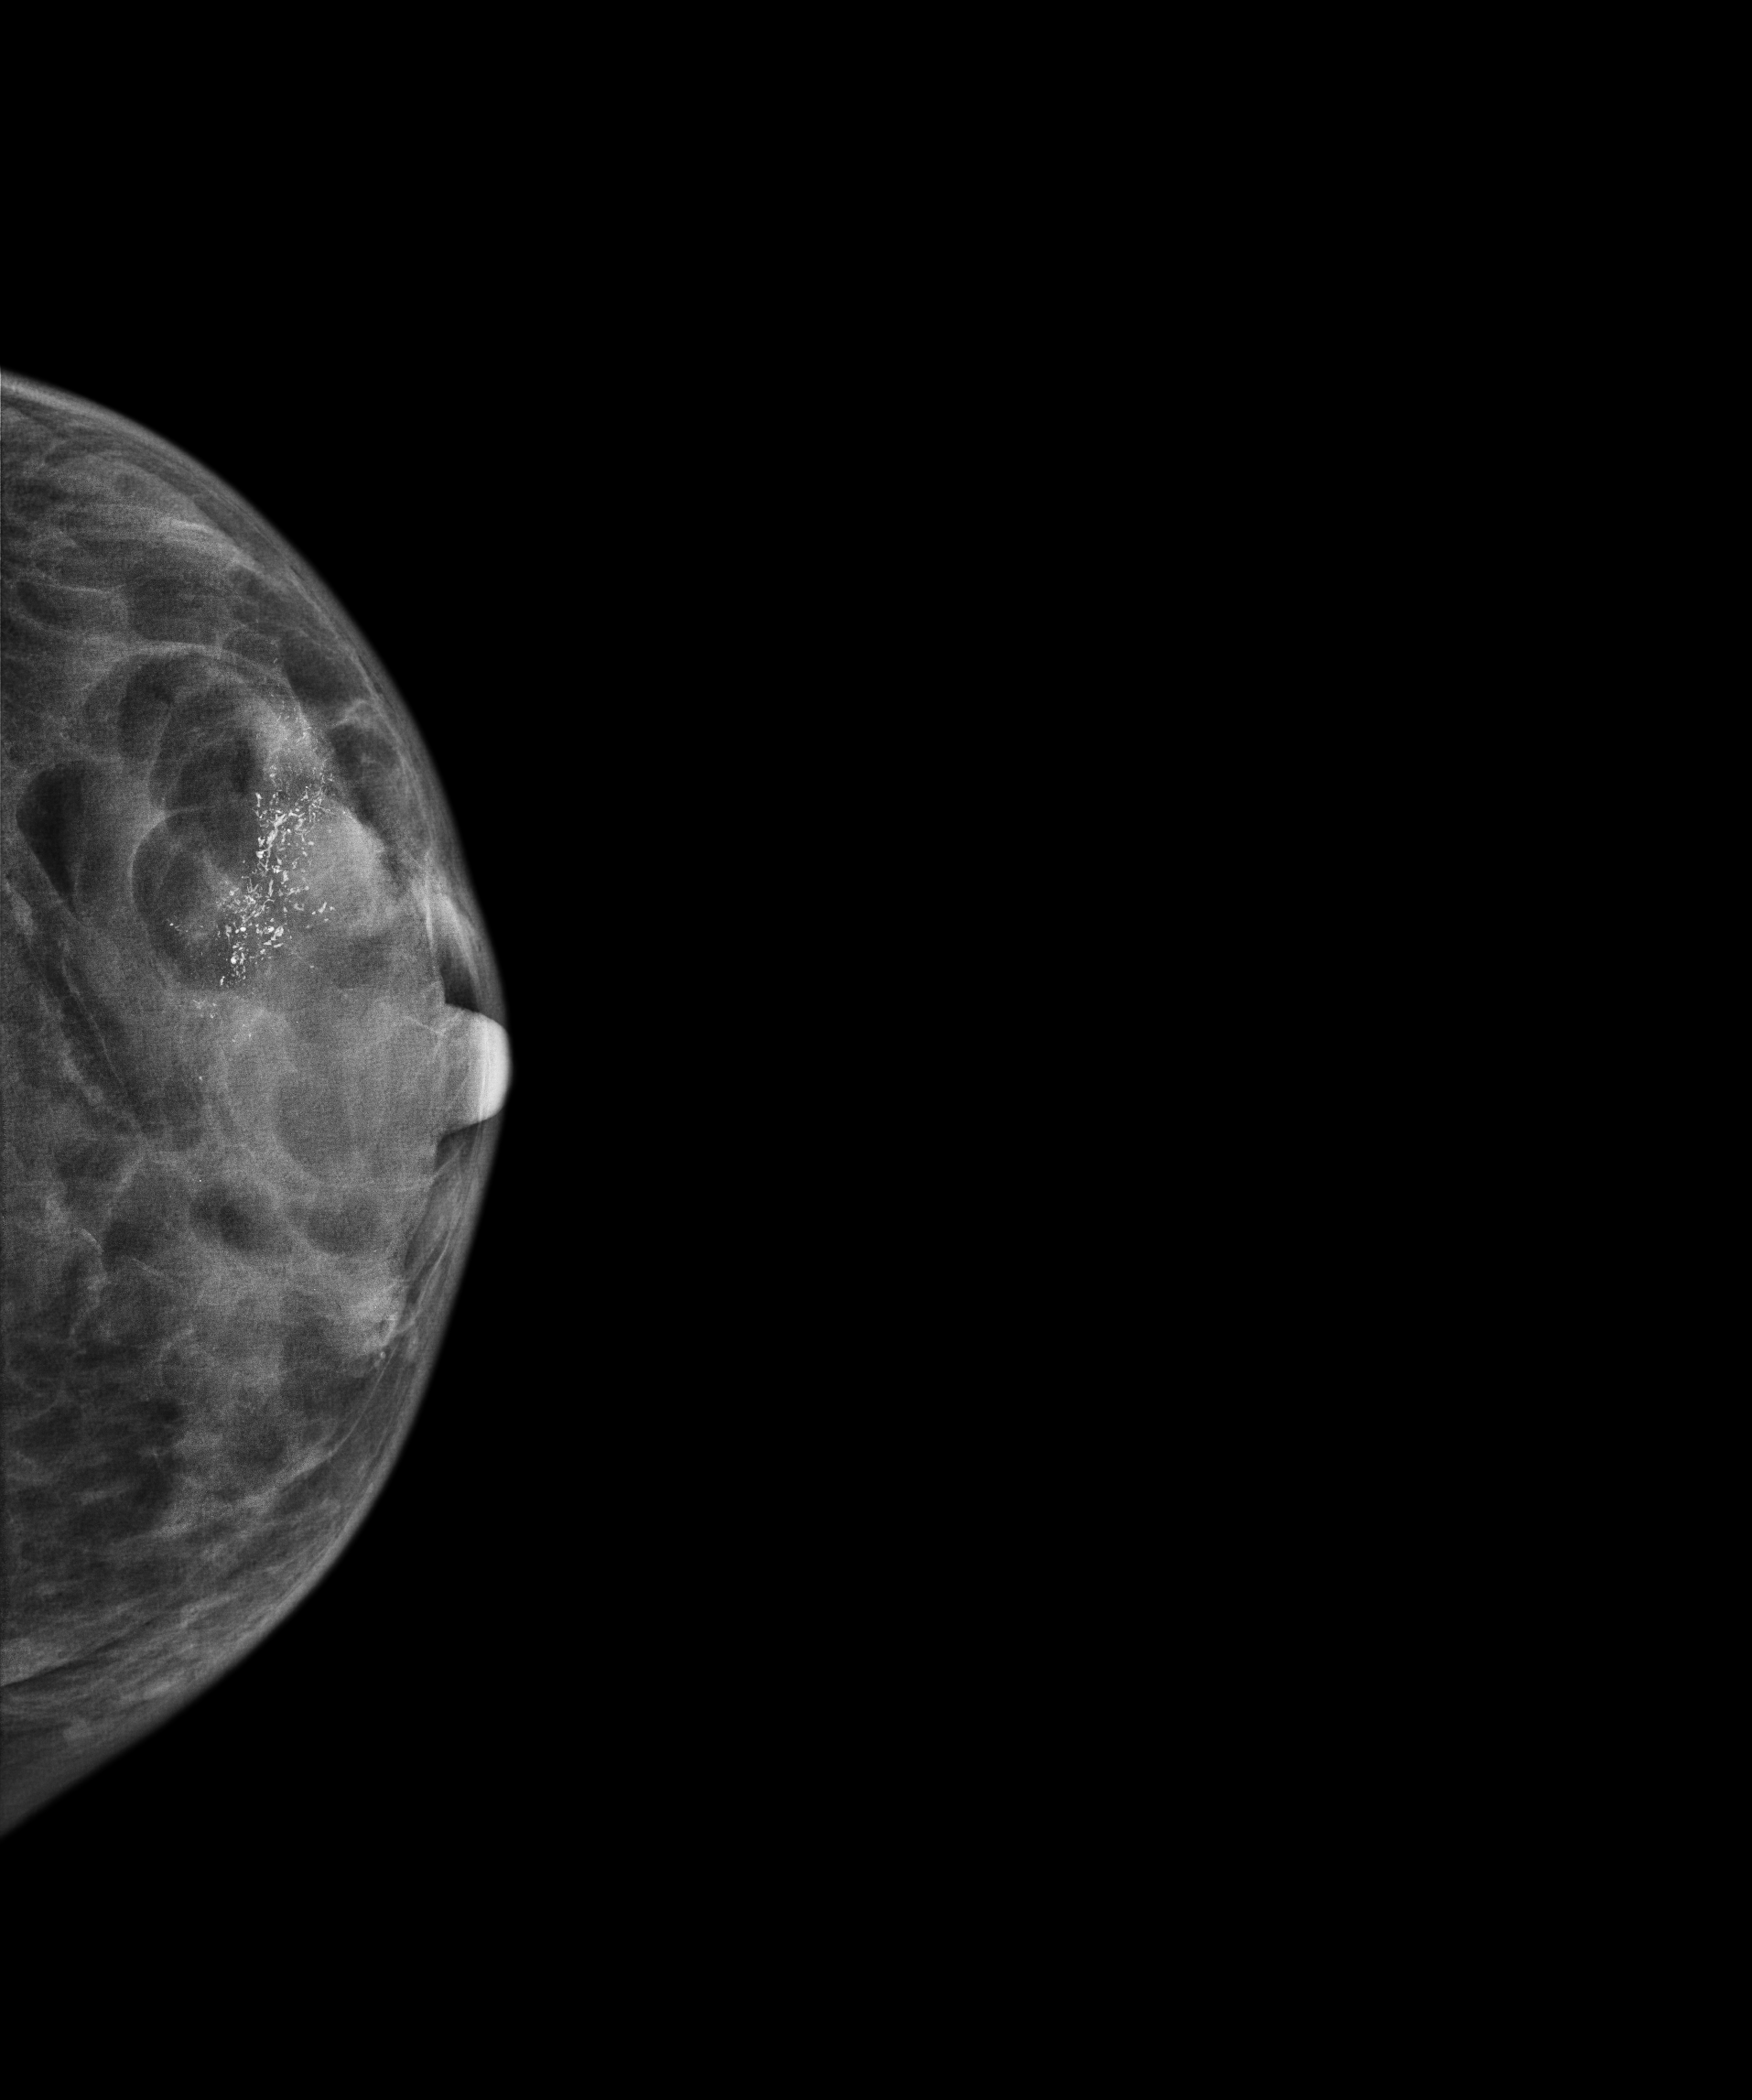
Mammogram, left breast, CC view. Patient age 53.
This breast has calcifications, biopsy-confirmed malignant. Molecular subtype: luminal B.